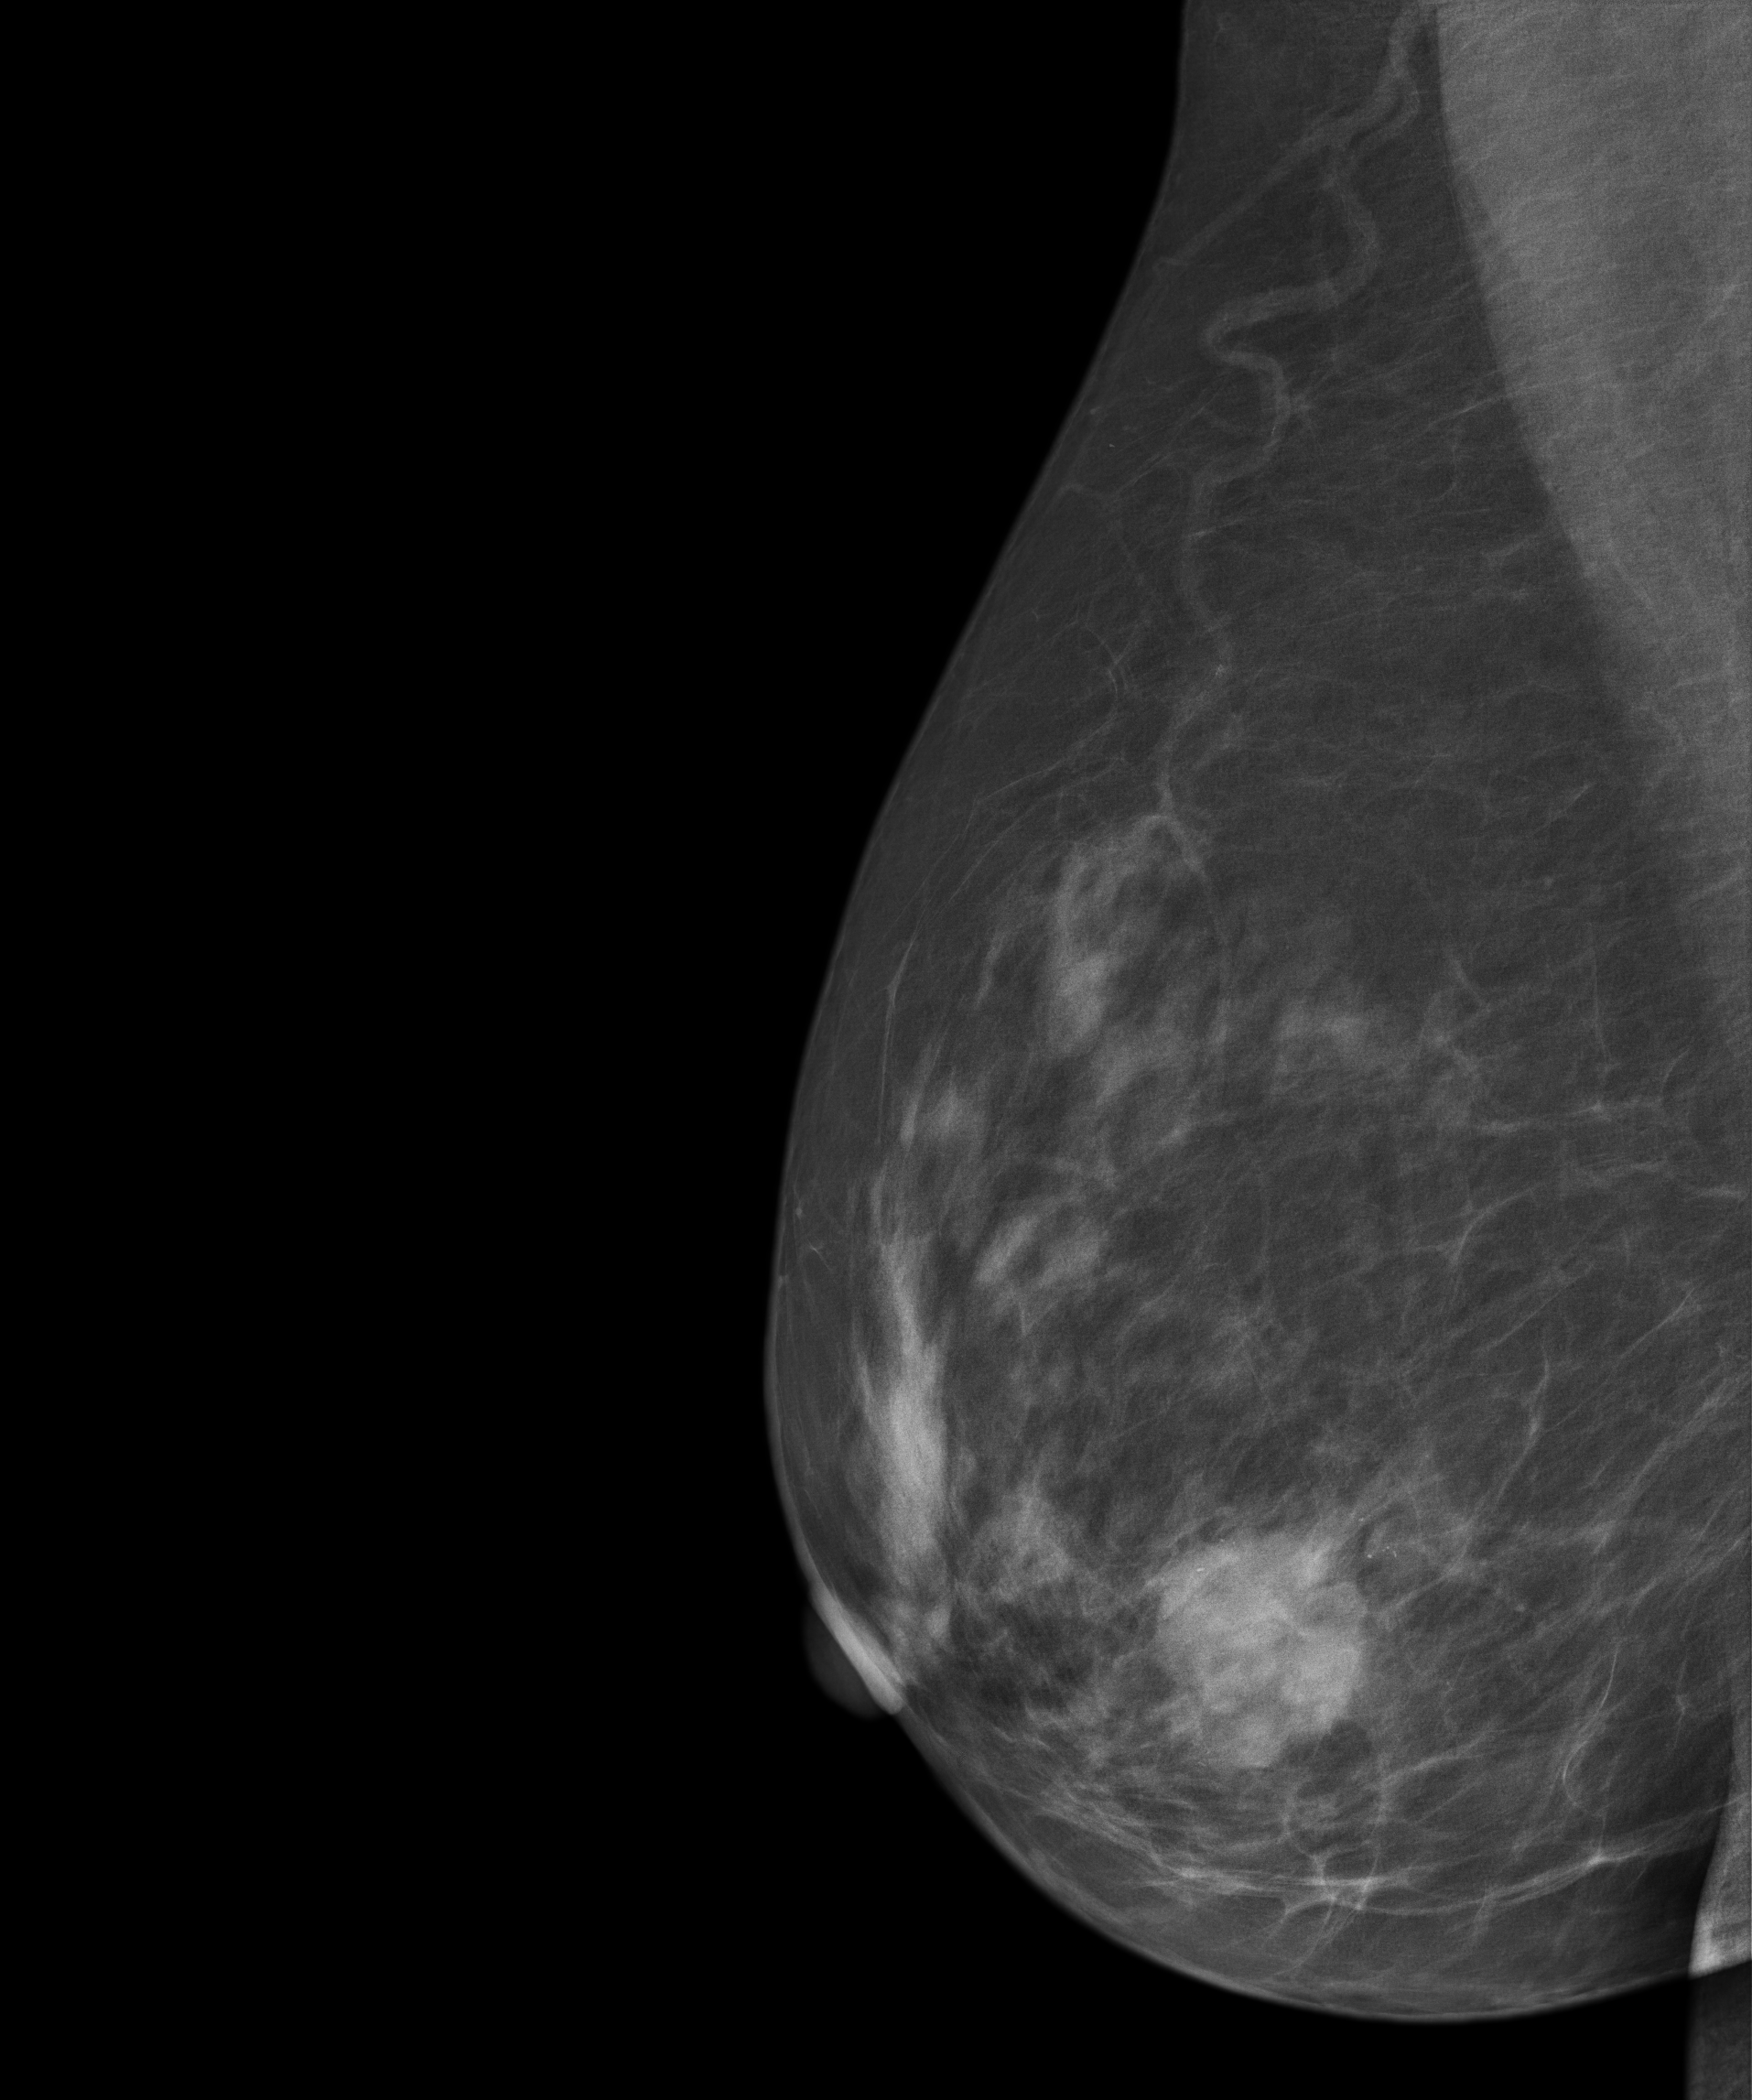
Digital mammography. Right breast, medio-lateral oblique projection. 62 y/o patient.
This breast has a mass and calcifications, biopsy-confirmed malignant. Molecular subtype: luminal B.